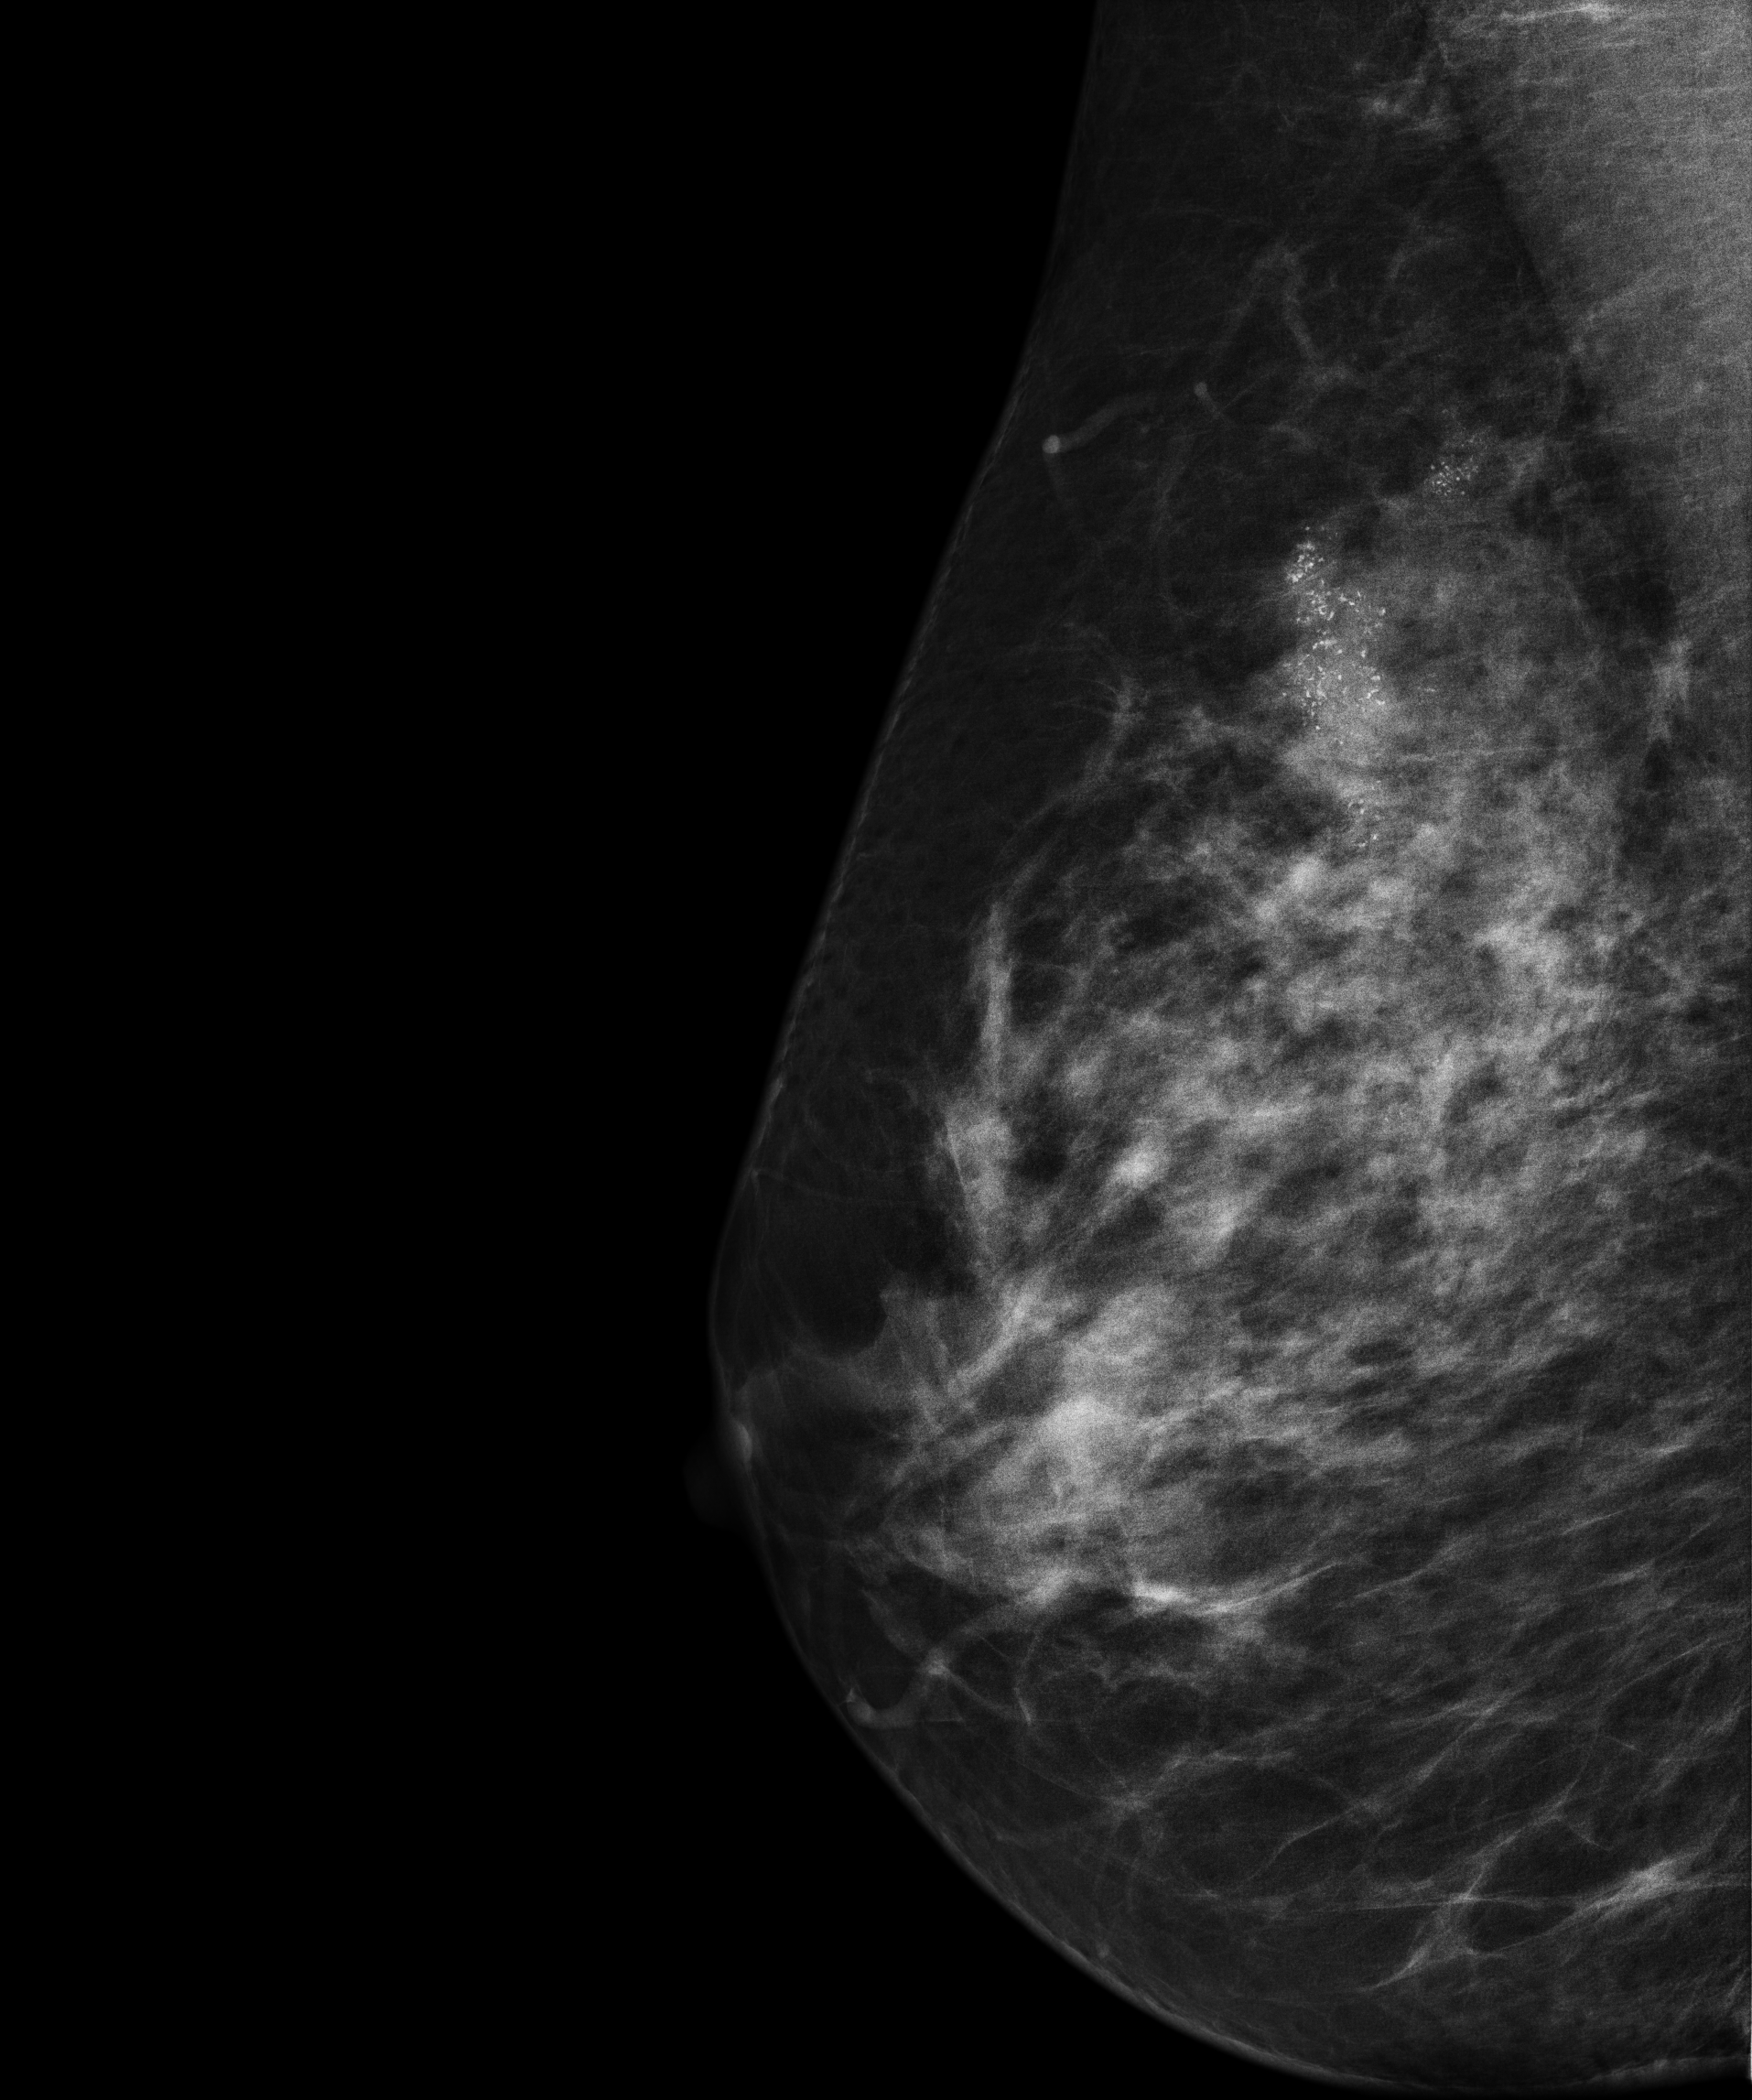
Mammogram, right breast, MLO view. Patient age 38.
This breast has a mass and calcifications, biopsy-confirmed malignant.